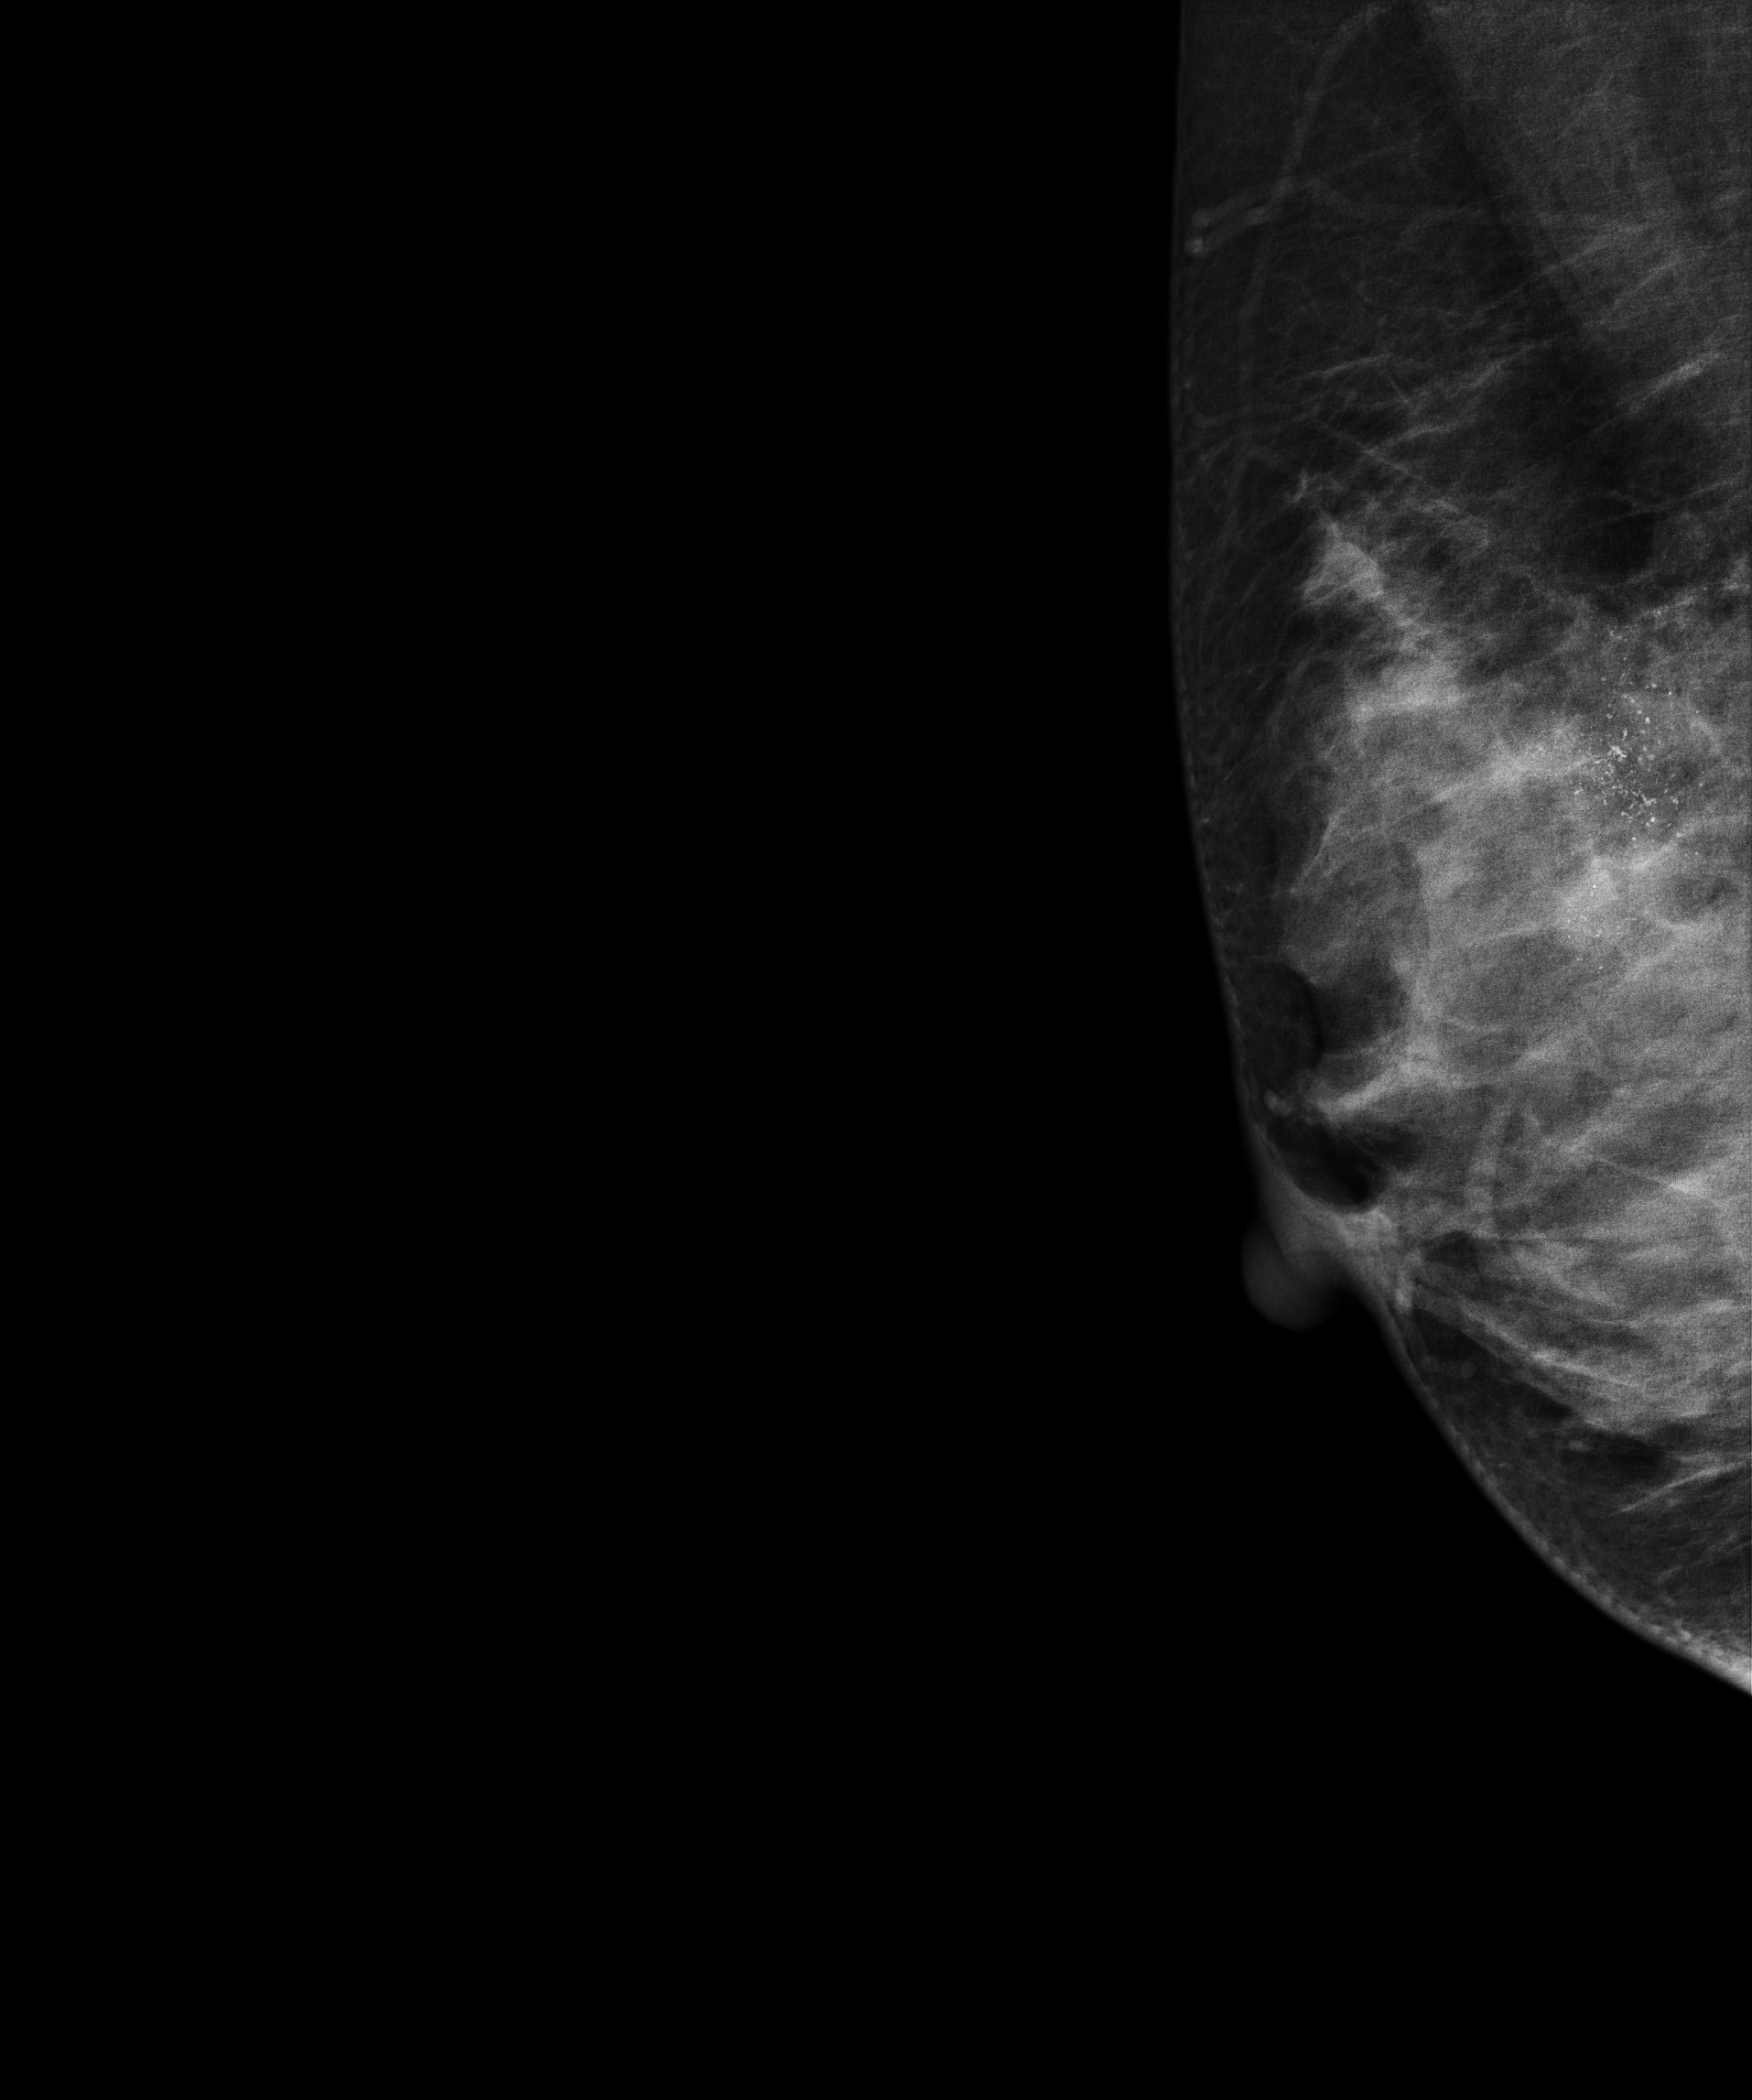
Mammogram — right medio-lateral oblique. Patient age 35.
This breast has calcifications, pathology-confirmed malignant. Molecular subtype: HER2-enriched.